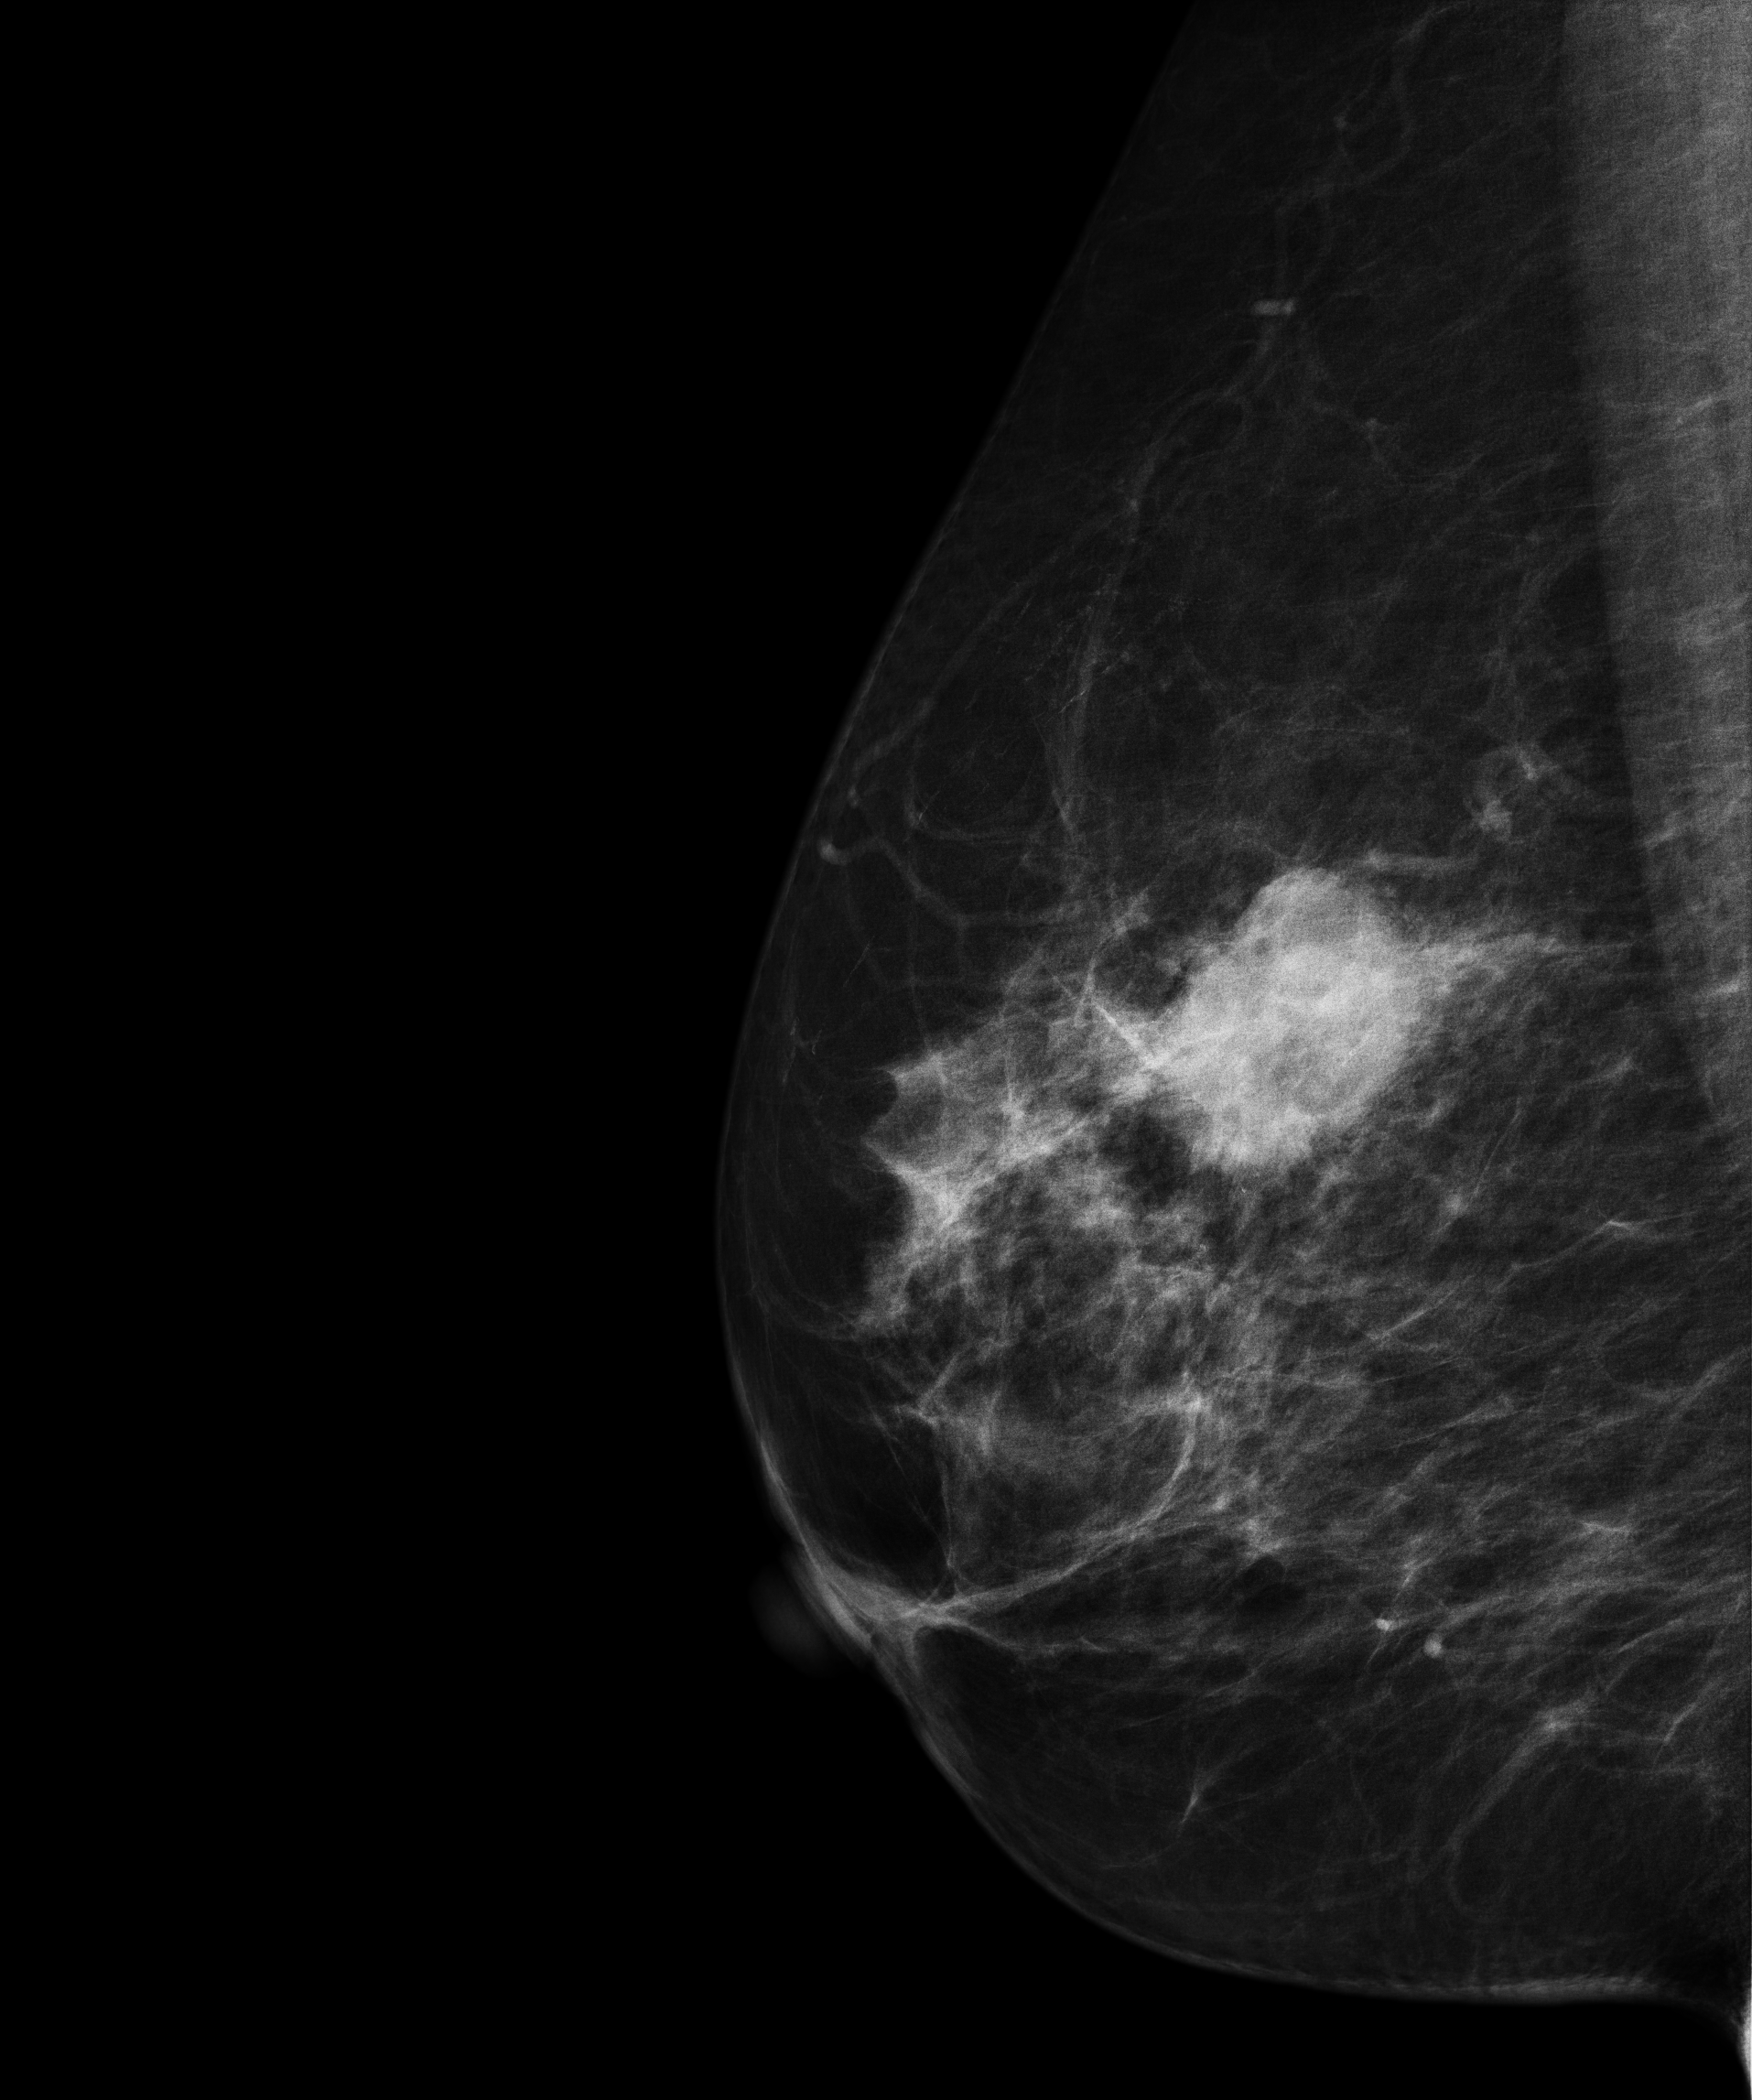
Mammogram, right breast, MLO view. 62 y/o patient.
This breast has a mass, biopsy-confirmed malignant. Molecular subtype: luminal B.